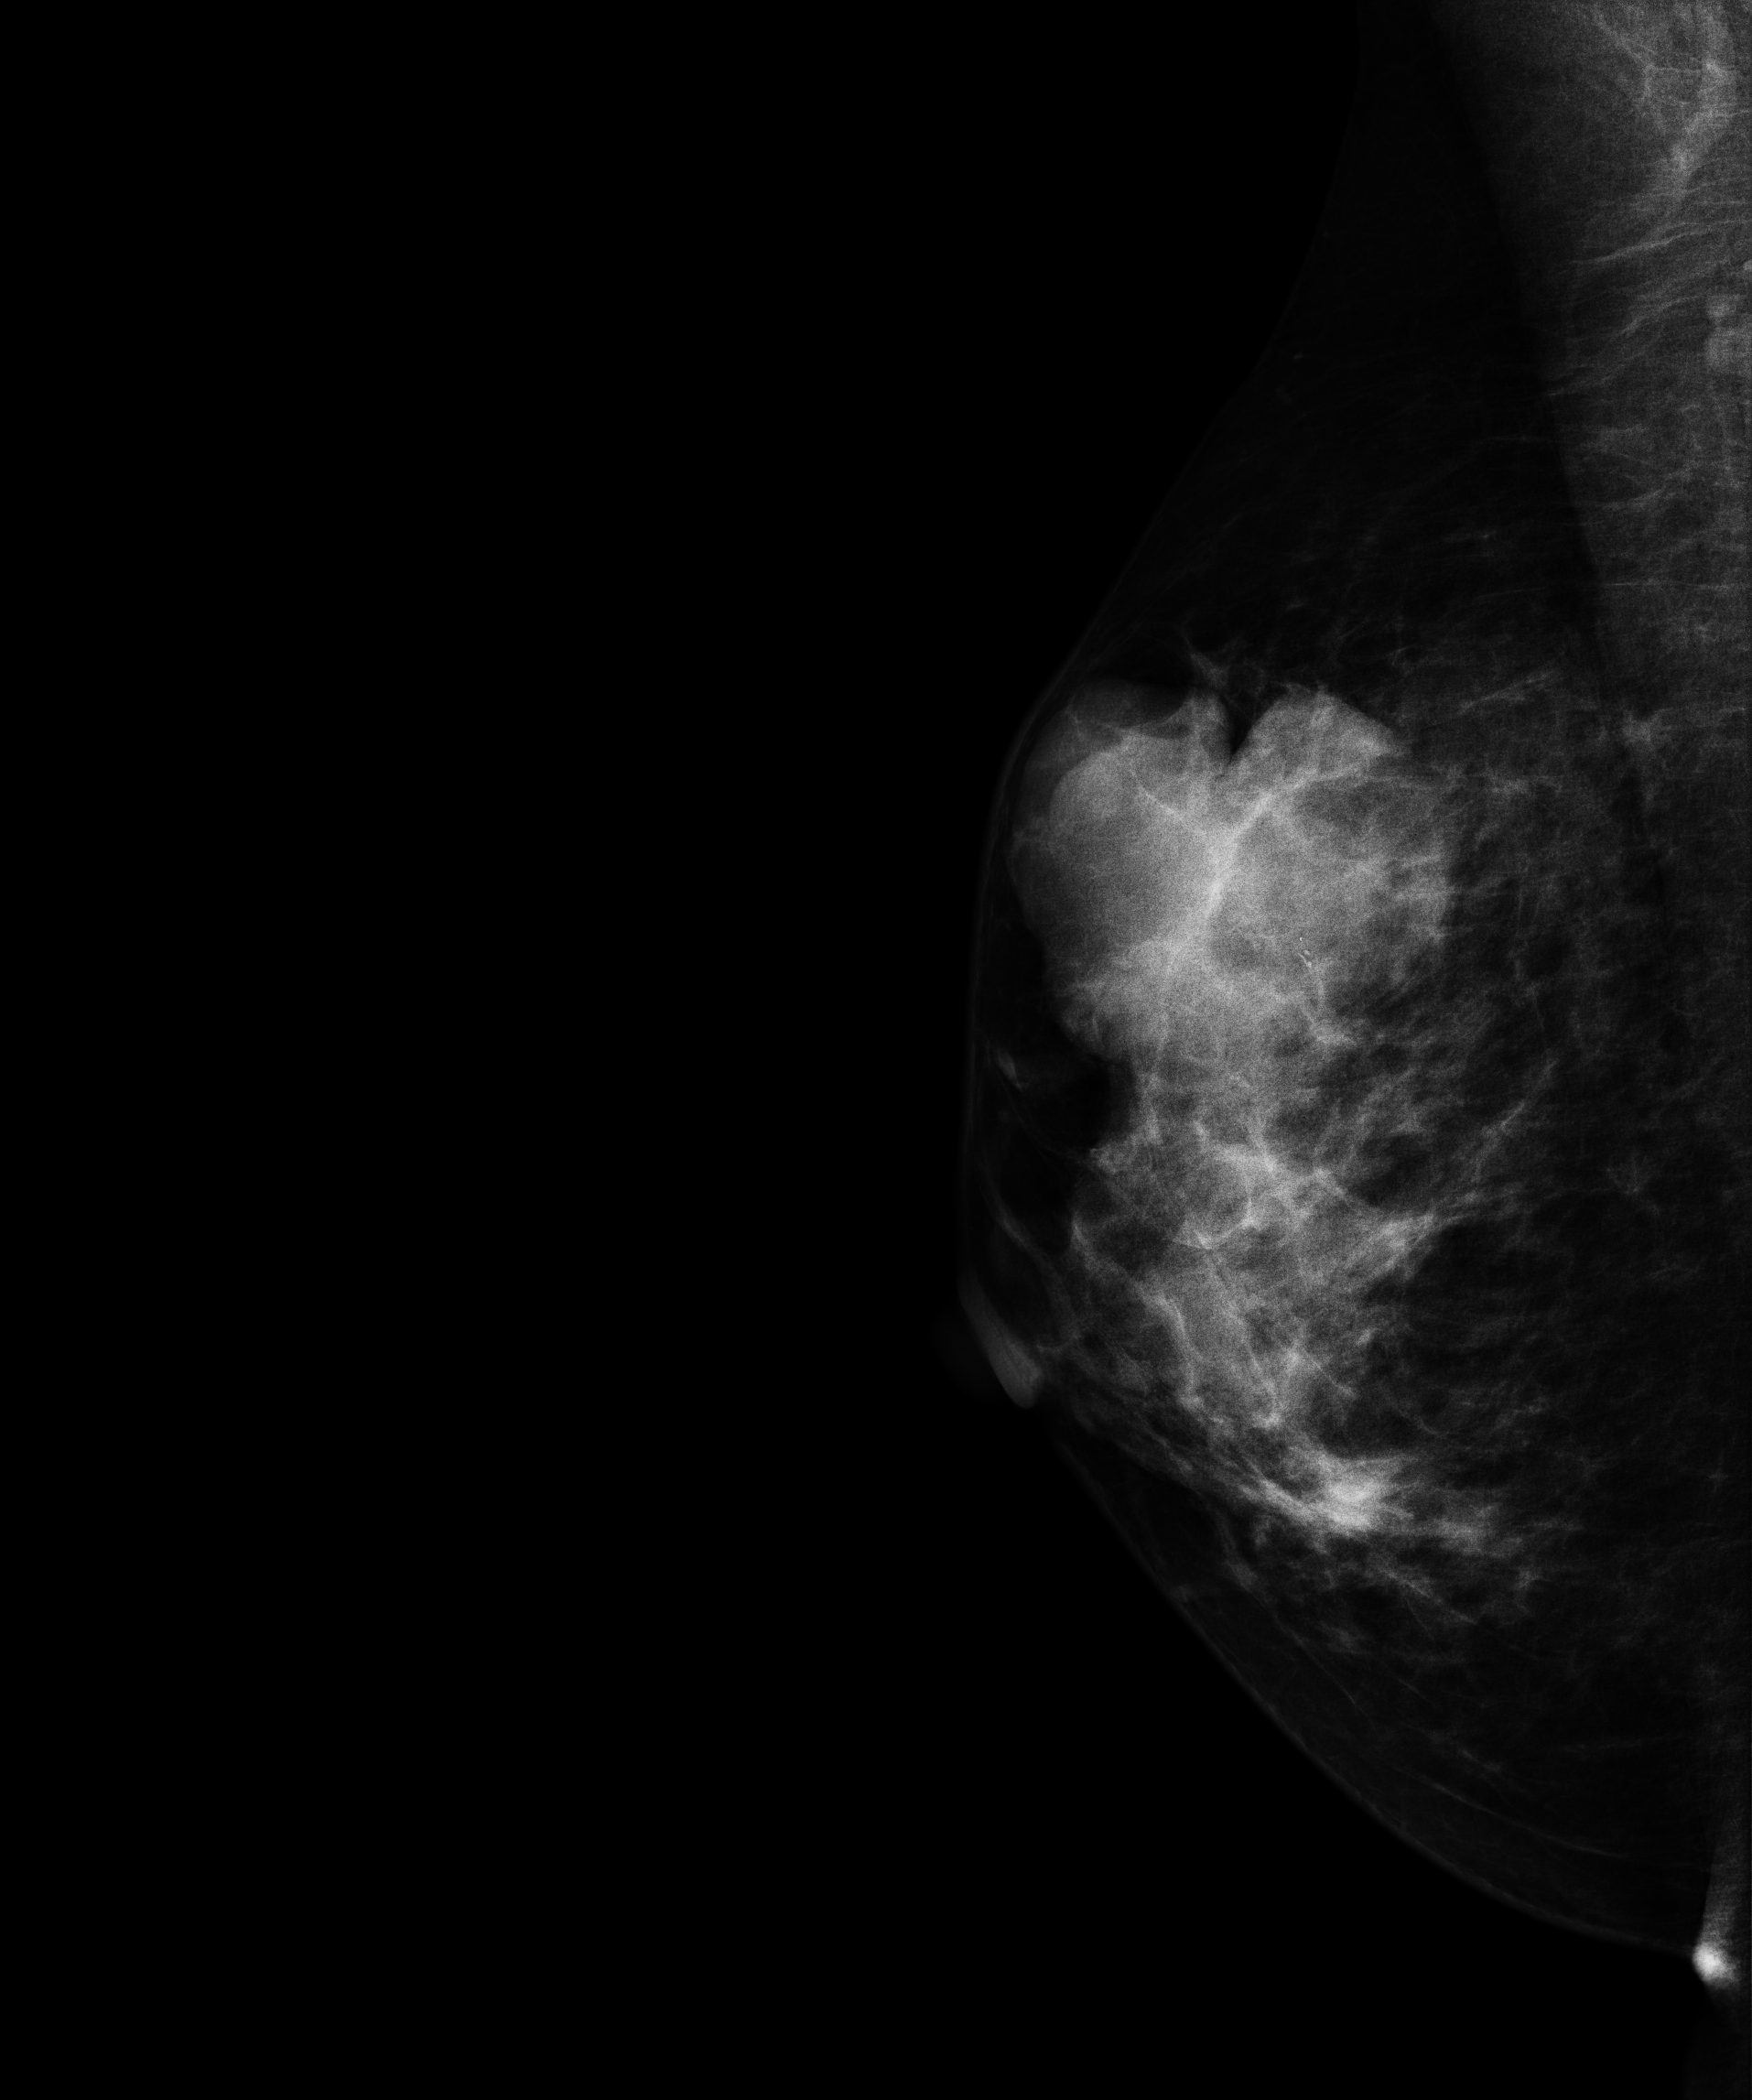
Right-breast mammogram, medio-lateral oblique. 41-year-old patient.
This breast has a mass, pathology-confirmed malignant.